Mammogram, left breast, medio-lateral oblique view. 46 y/o patient.
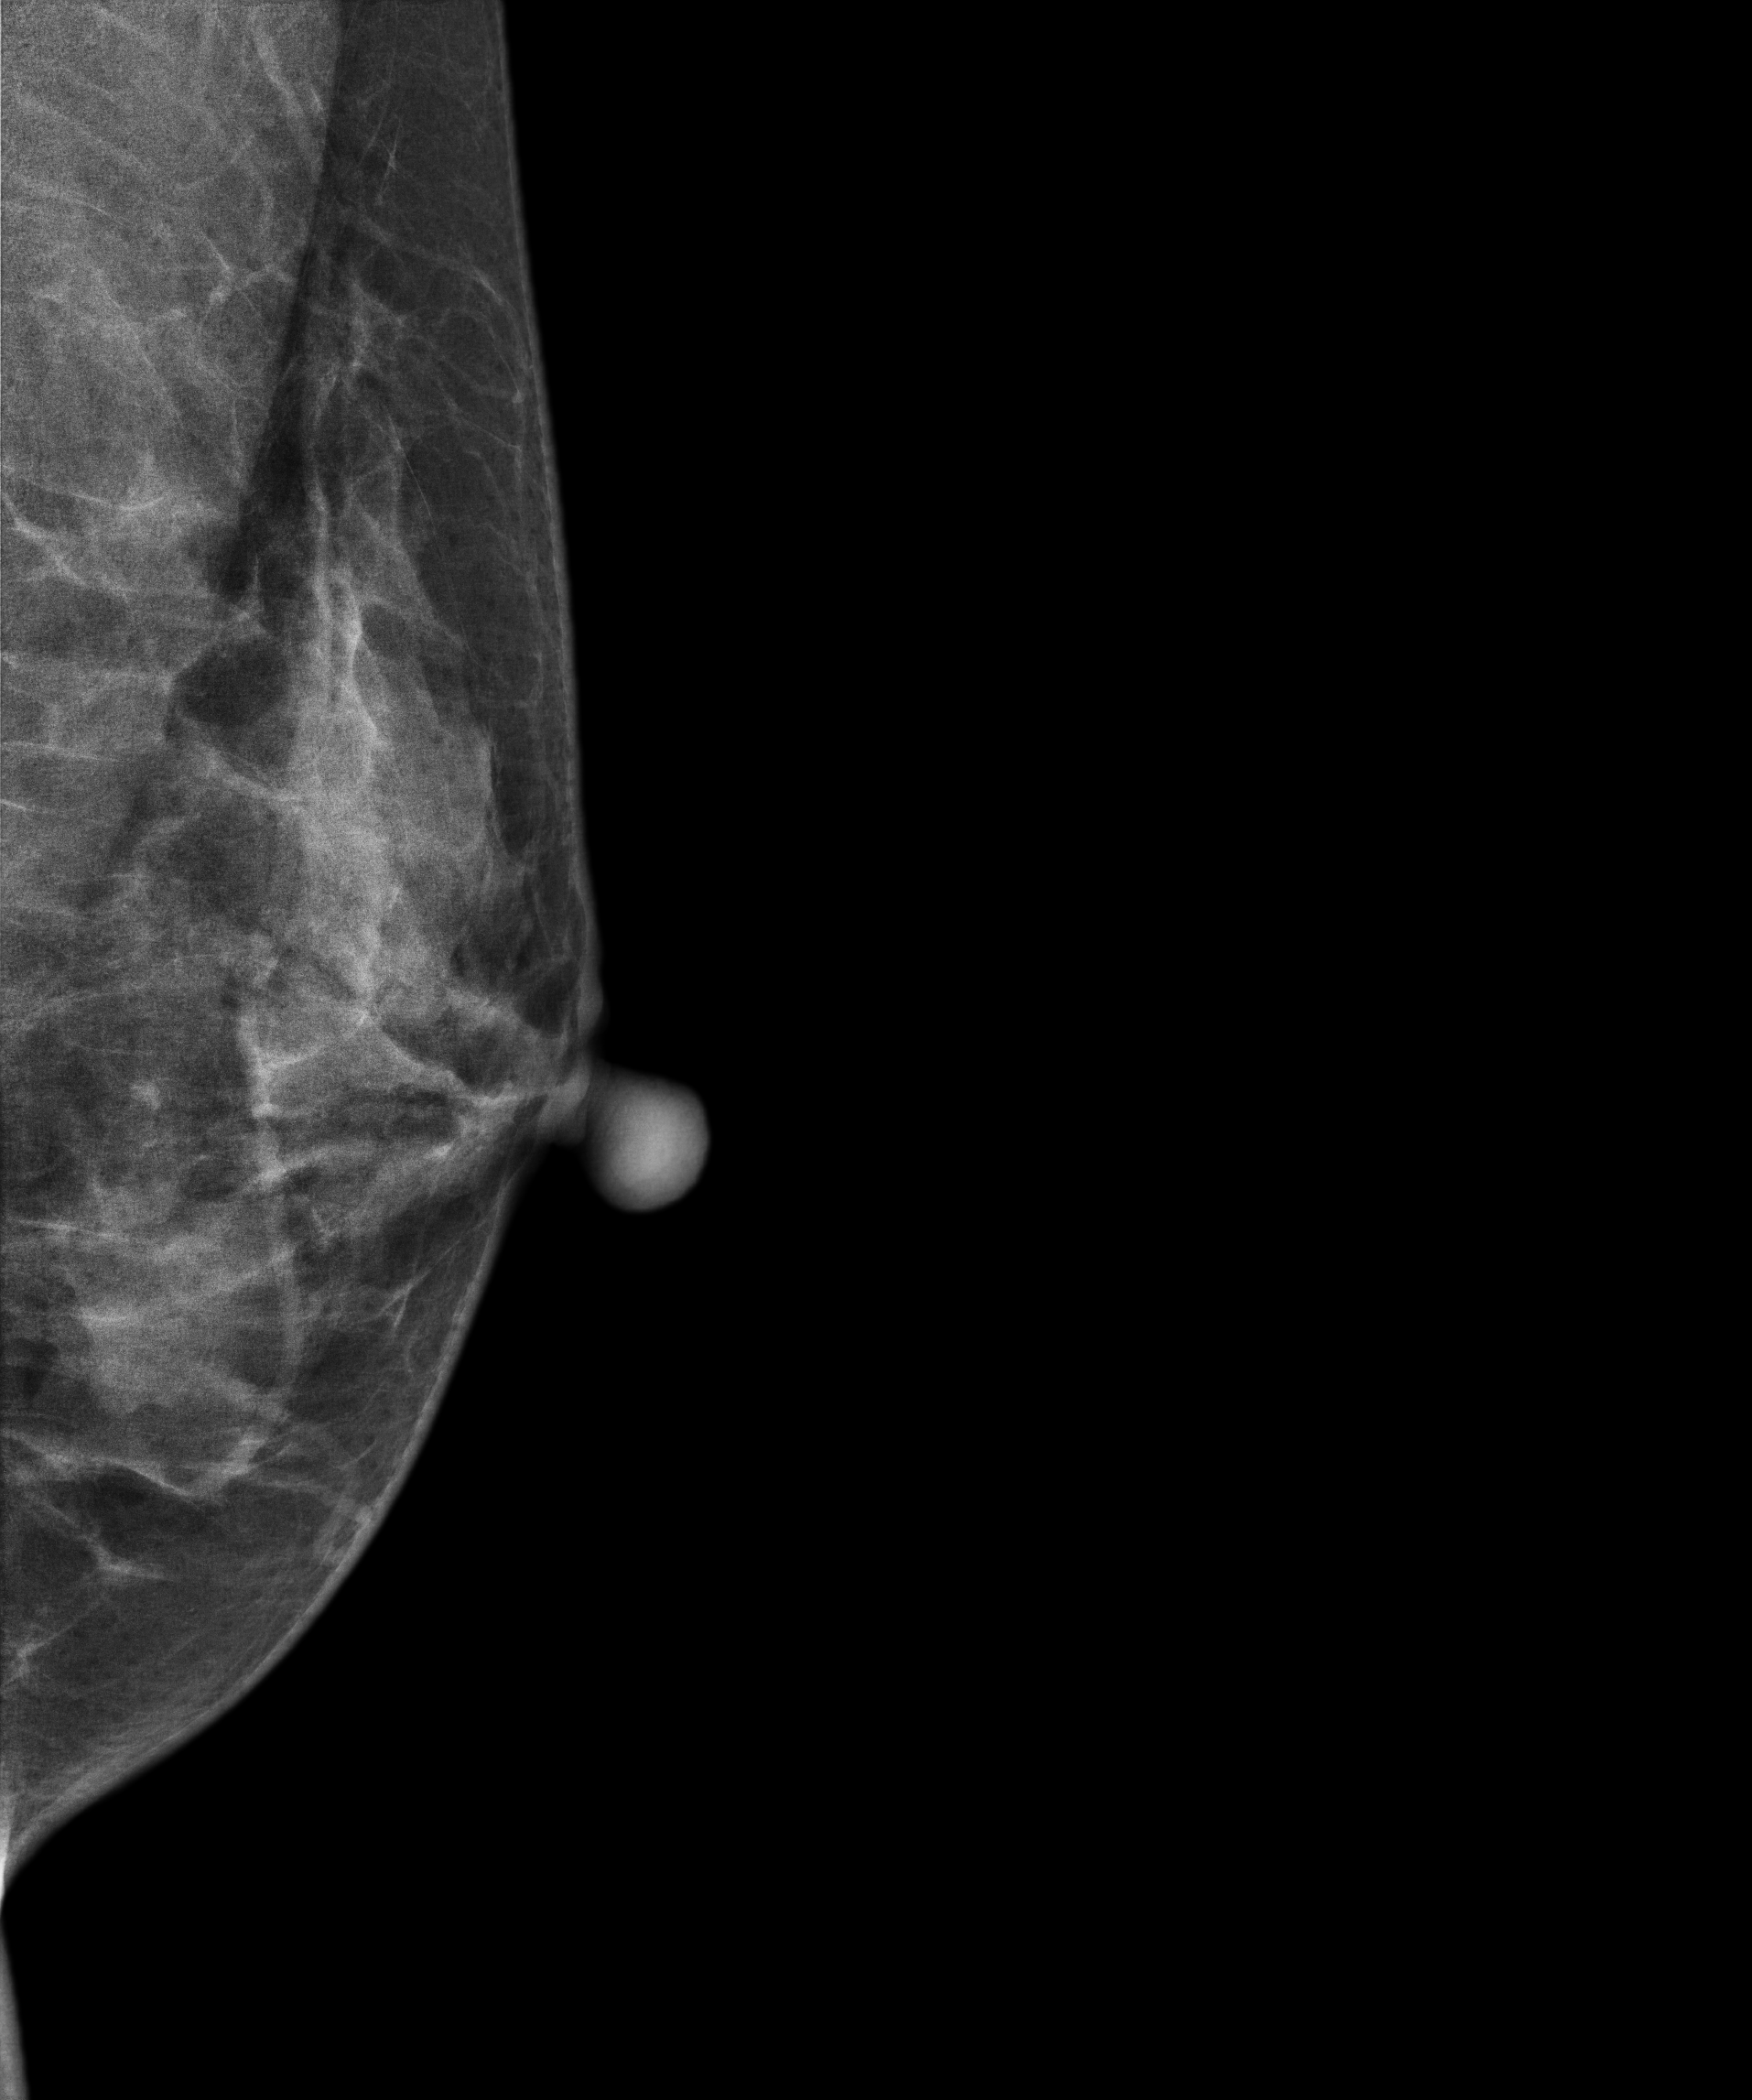
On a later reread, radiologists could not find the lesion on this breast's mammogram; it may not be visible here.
This breast has a mass, biopsy-confirmed benign.